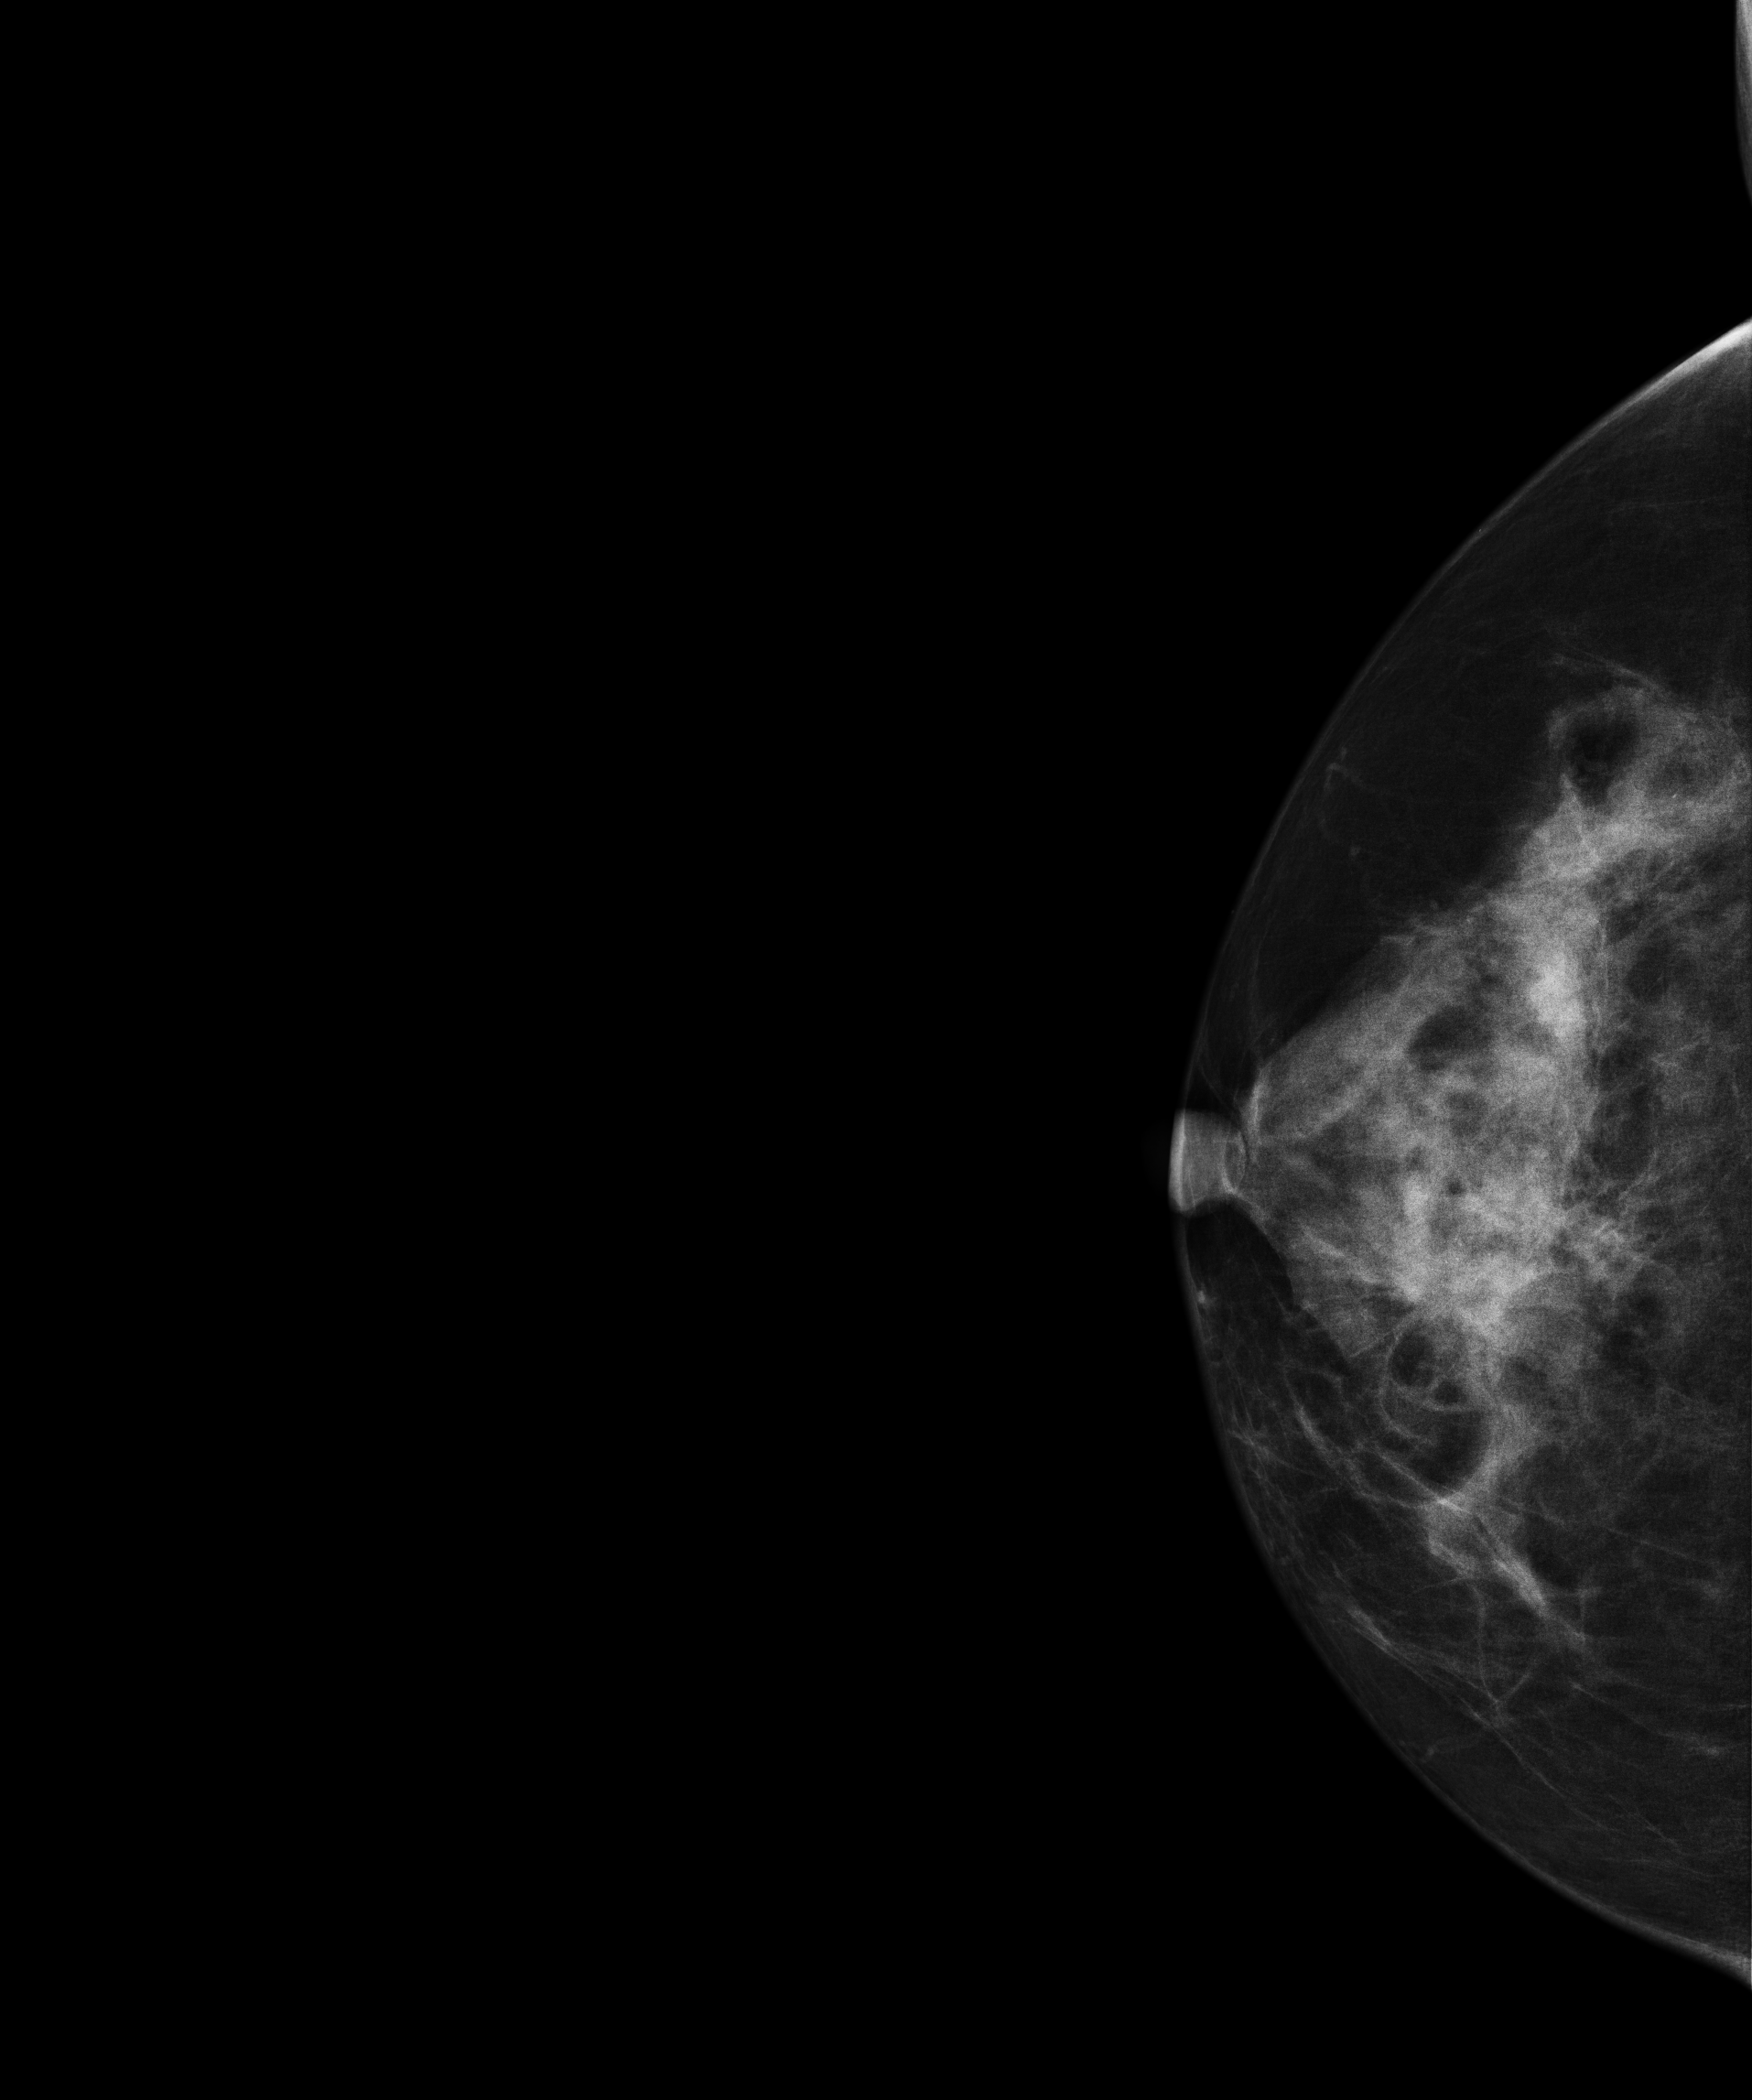
Mammogram — right CC. Patient age 51.
This breast has a mass, pathology-confirmed malignant. Molecular subtype: luminal B.